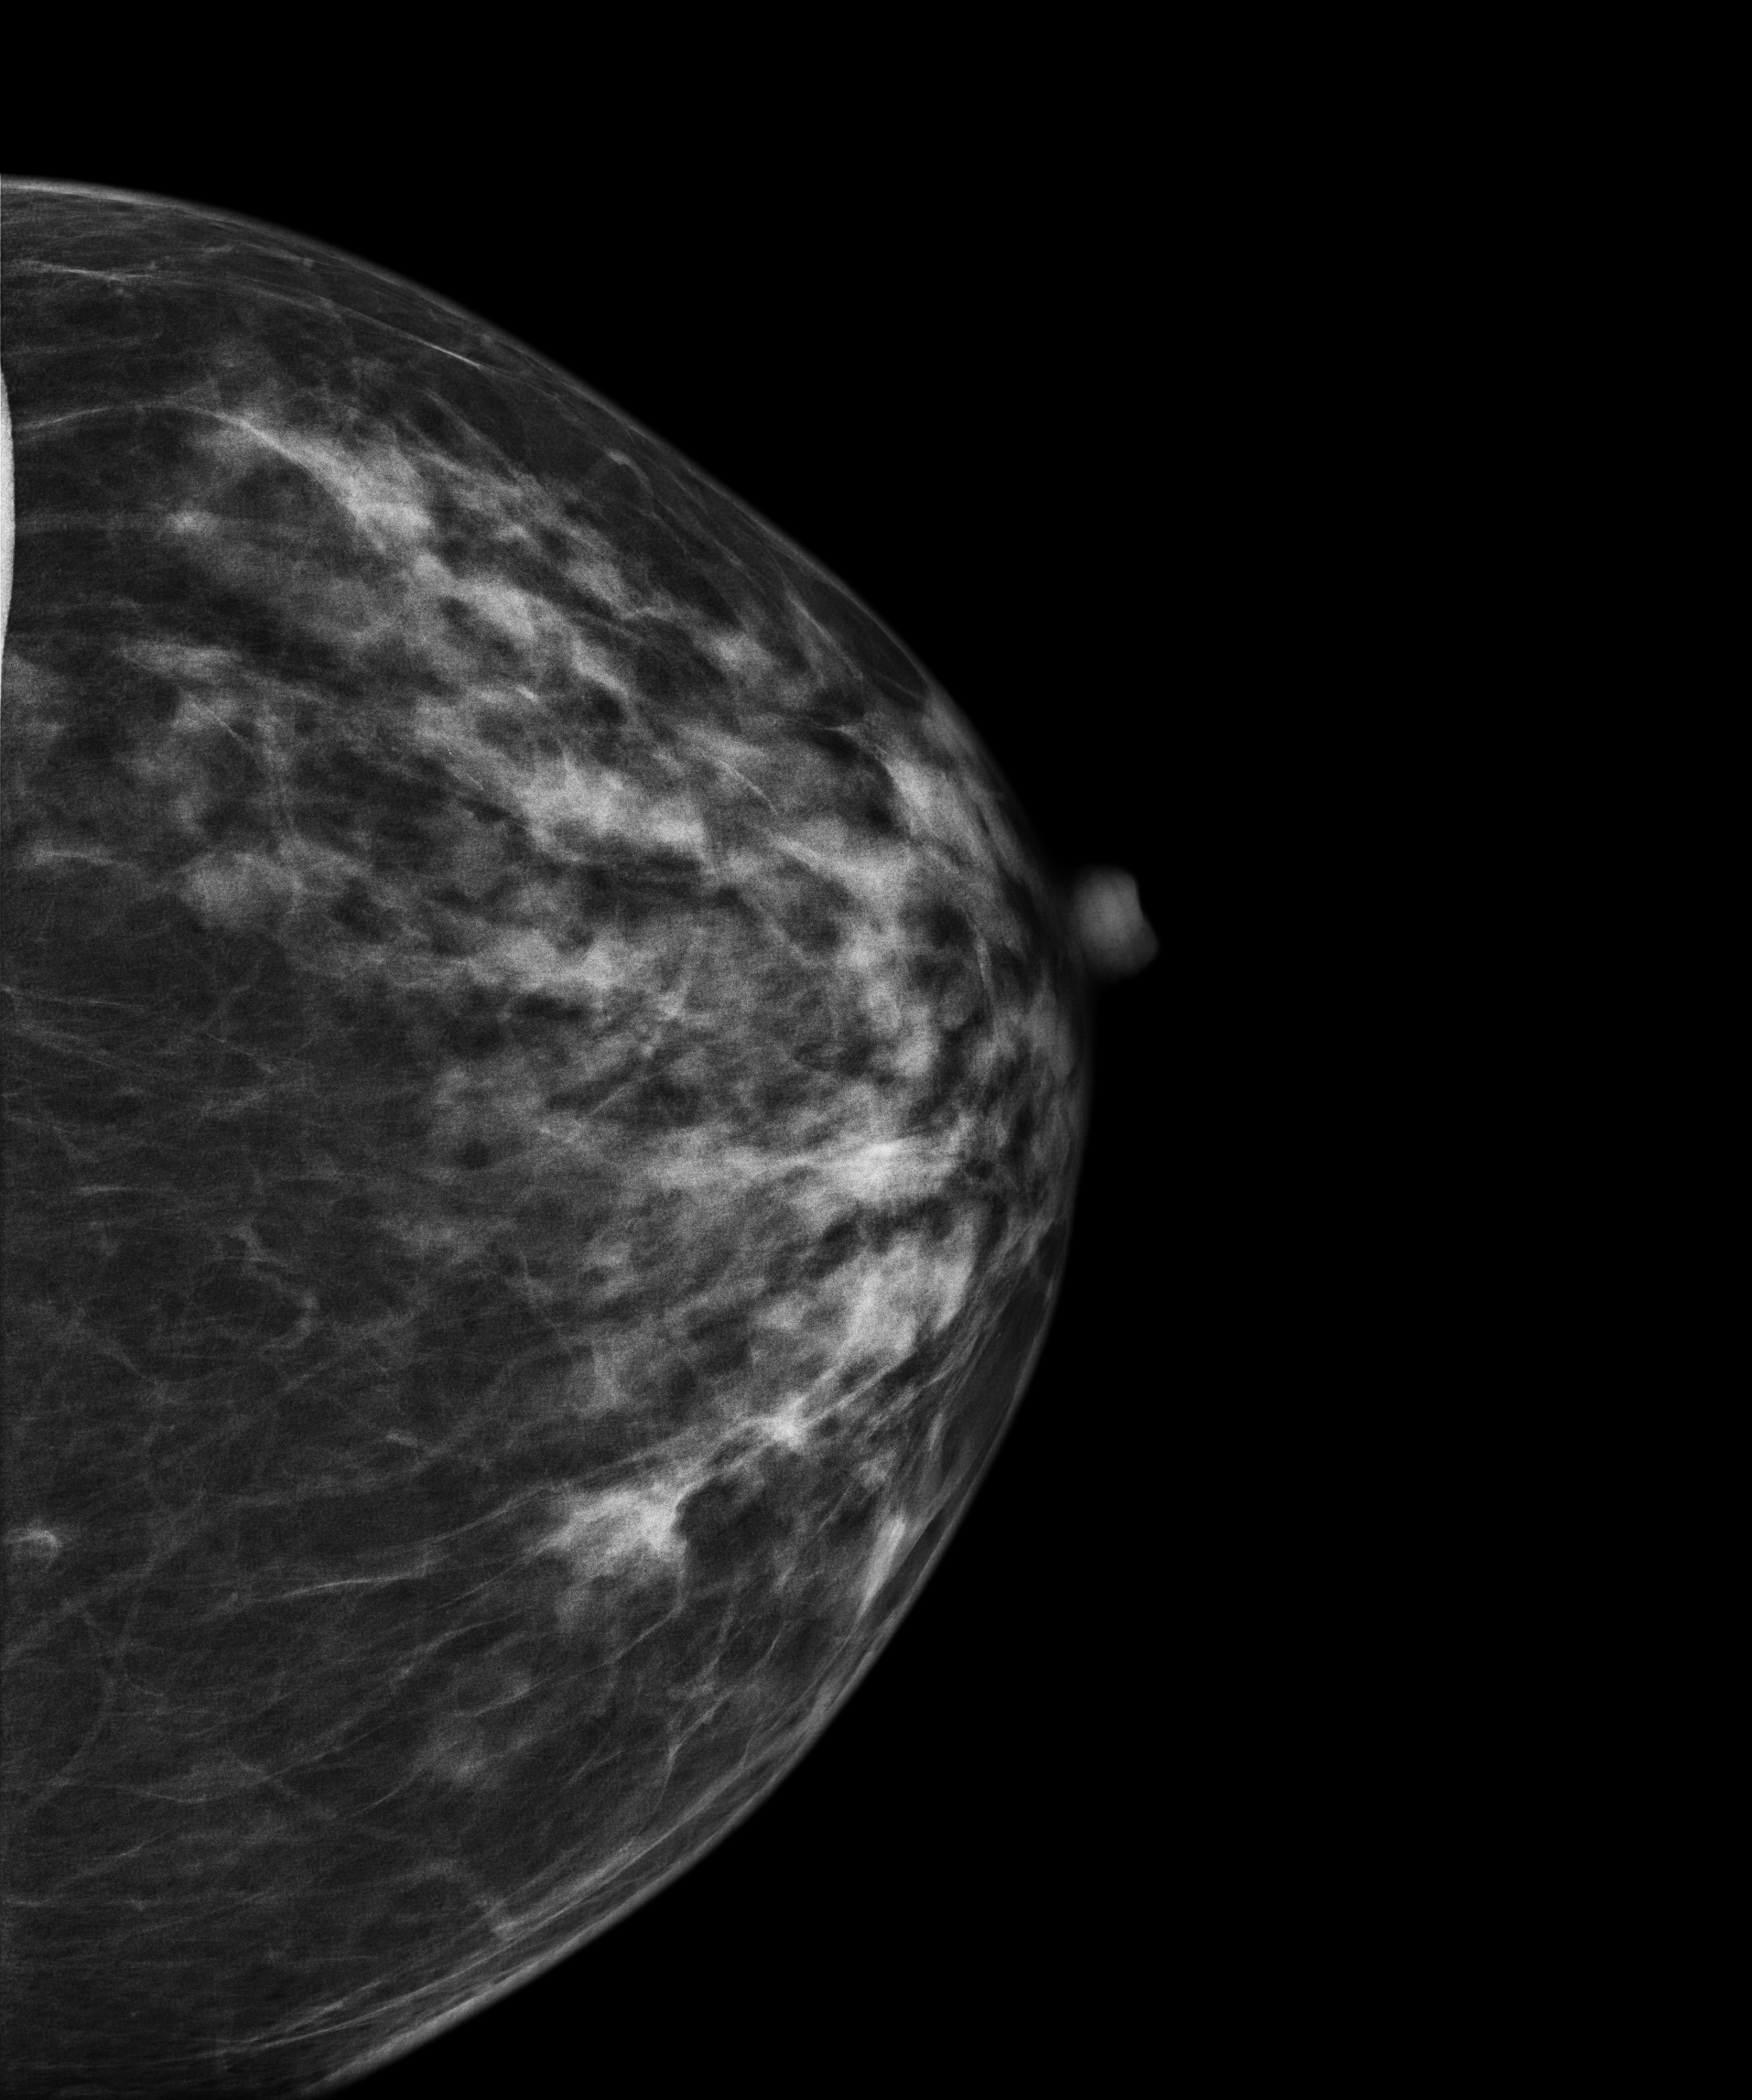
Cranio-caudal mammogram of the left breast. Patient age 55.
Contralateral breast — no documented abnormality on this side.